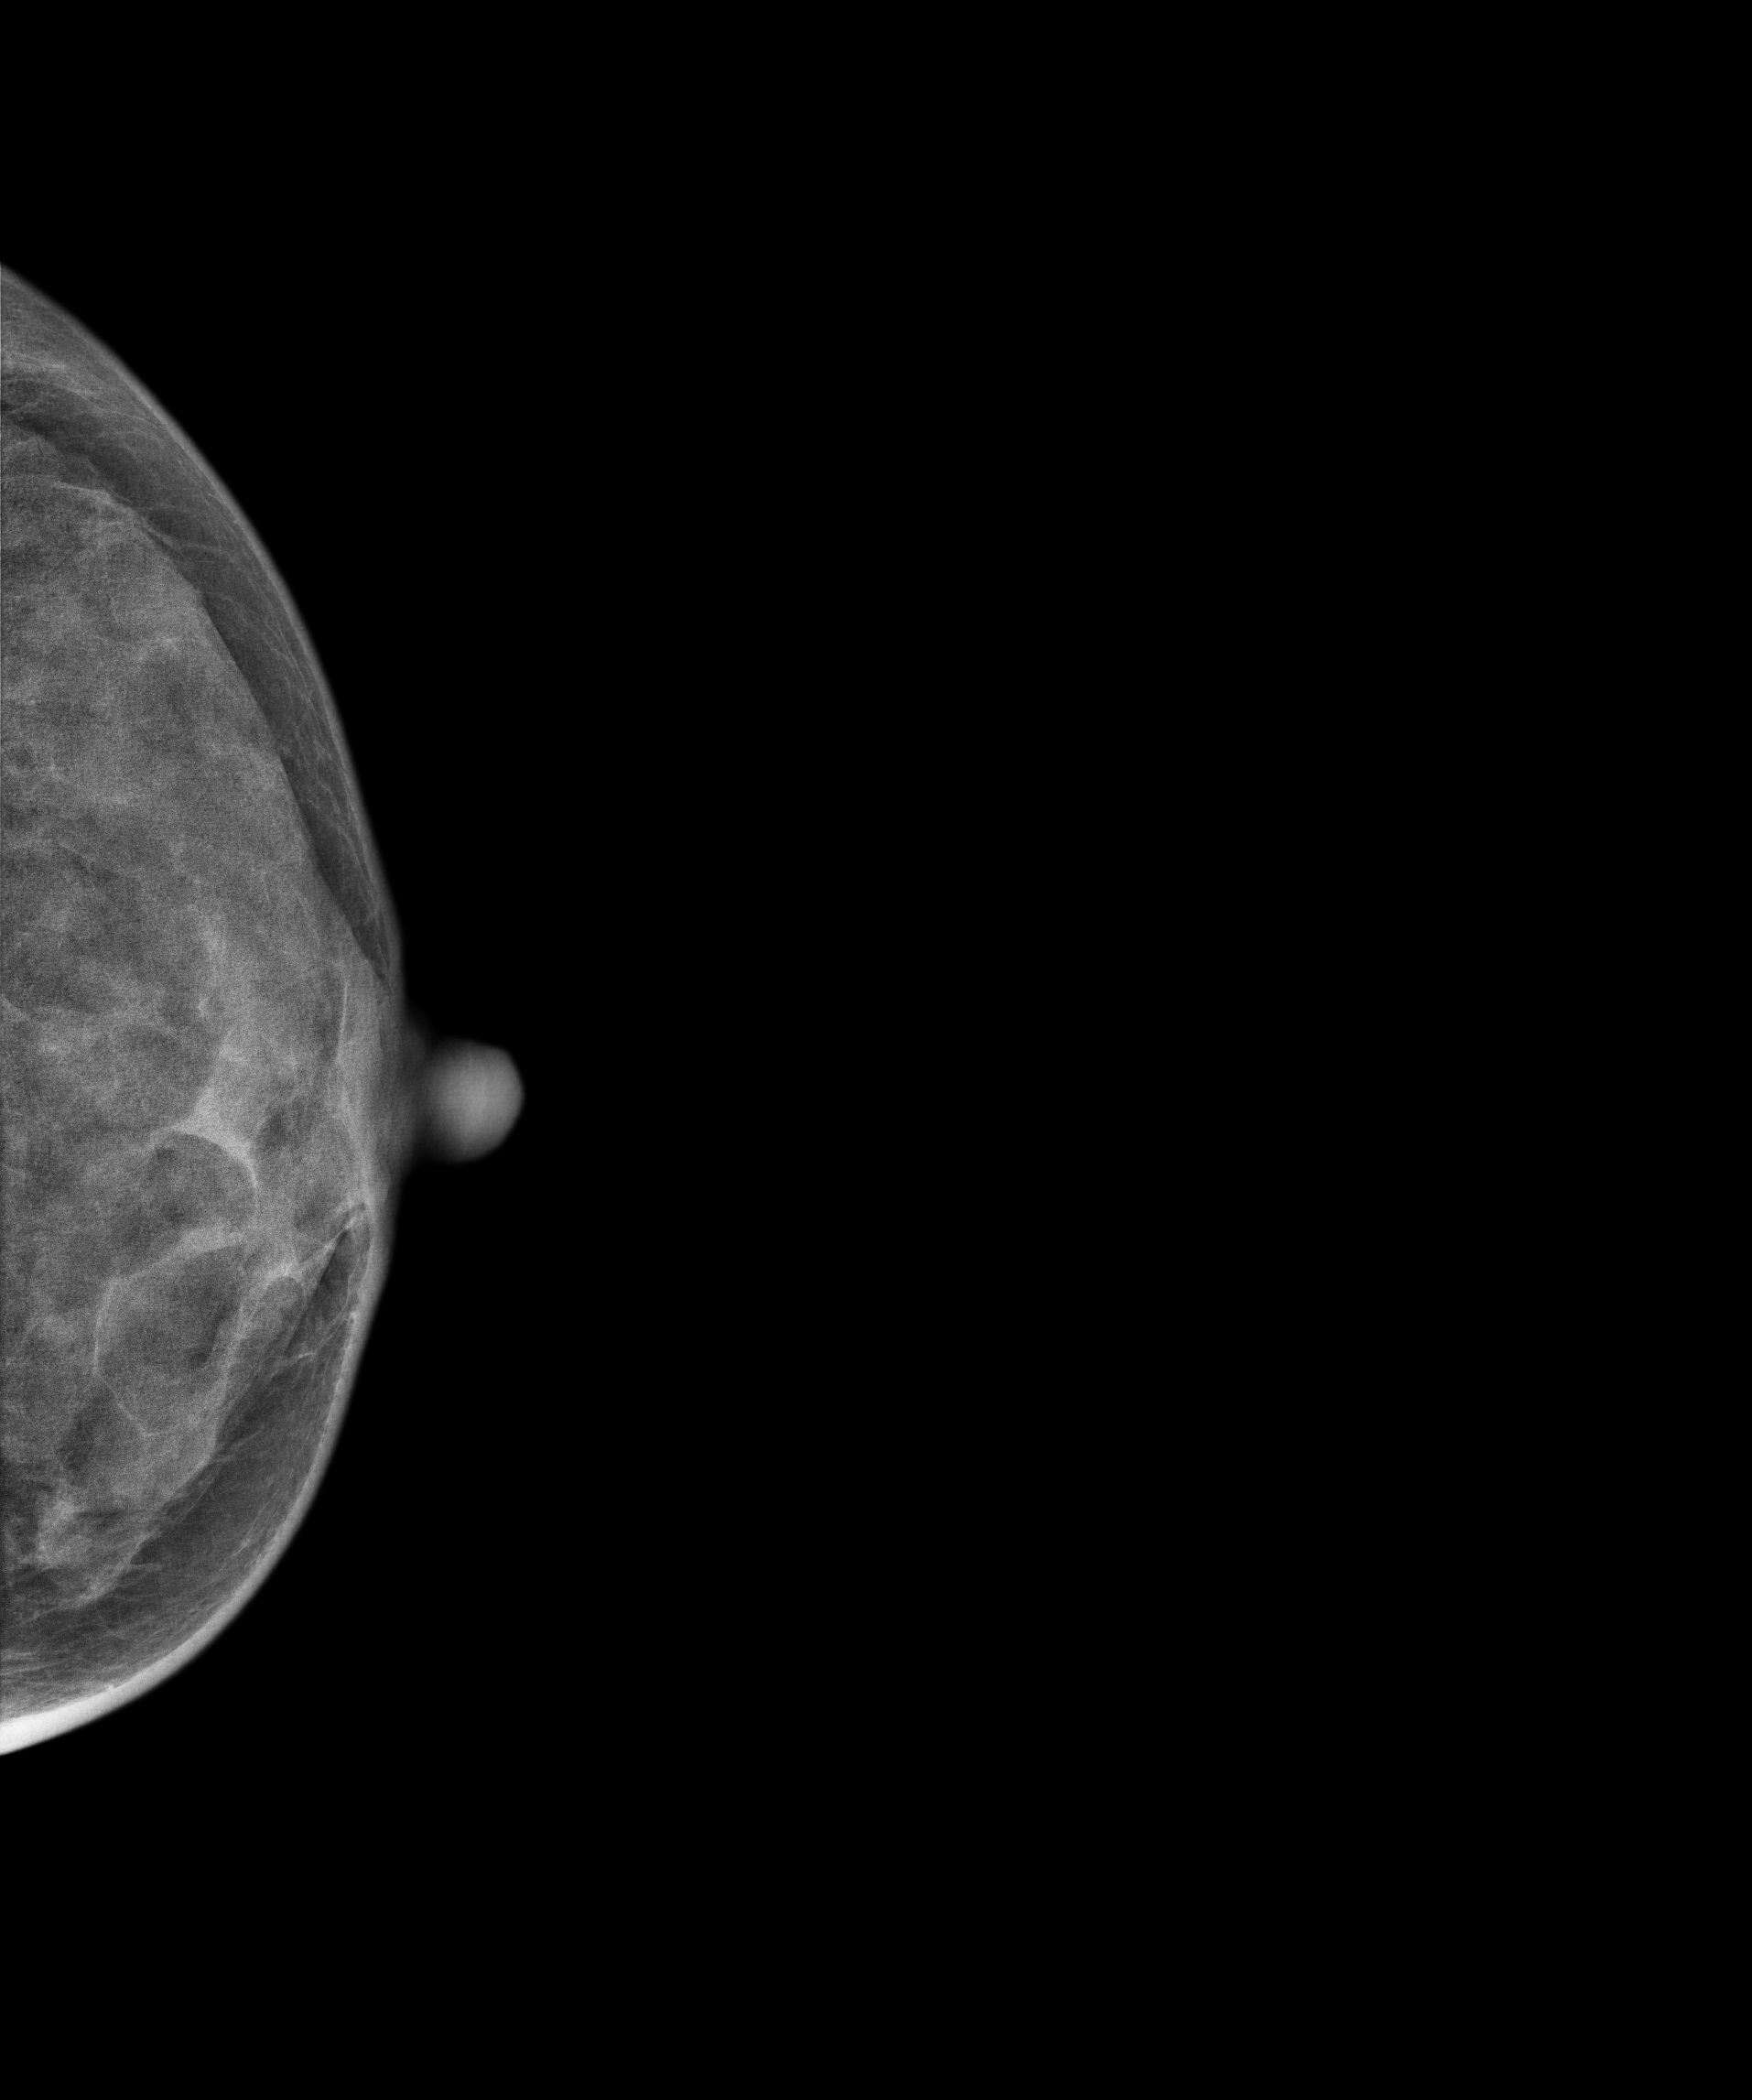
Digital mammography. Left breast, cranio-caudal projection. 39-year-old patient.
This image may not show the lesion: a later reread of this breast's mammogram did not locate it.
This breast has a mass, pathology-confirmed malignant.